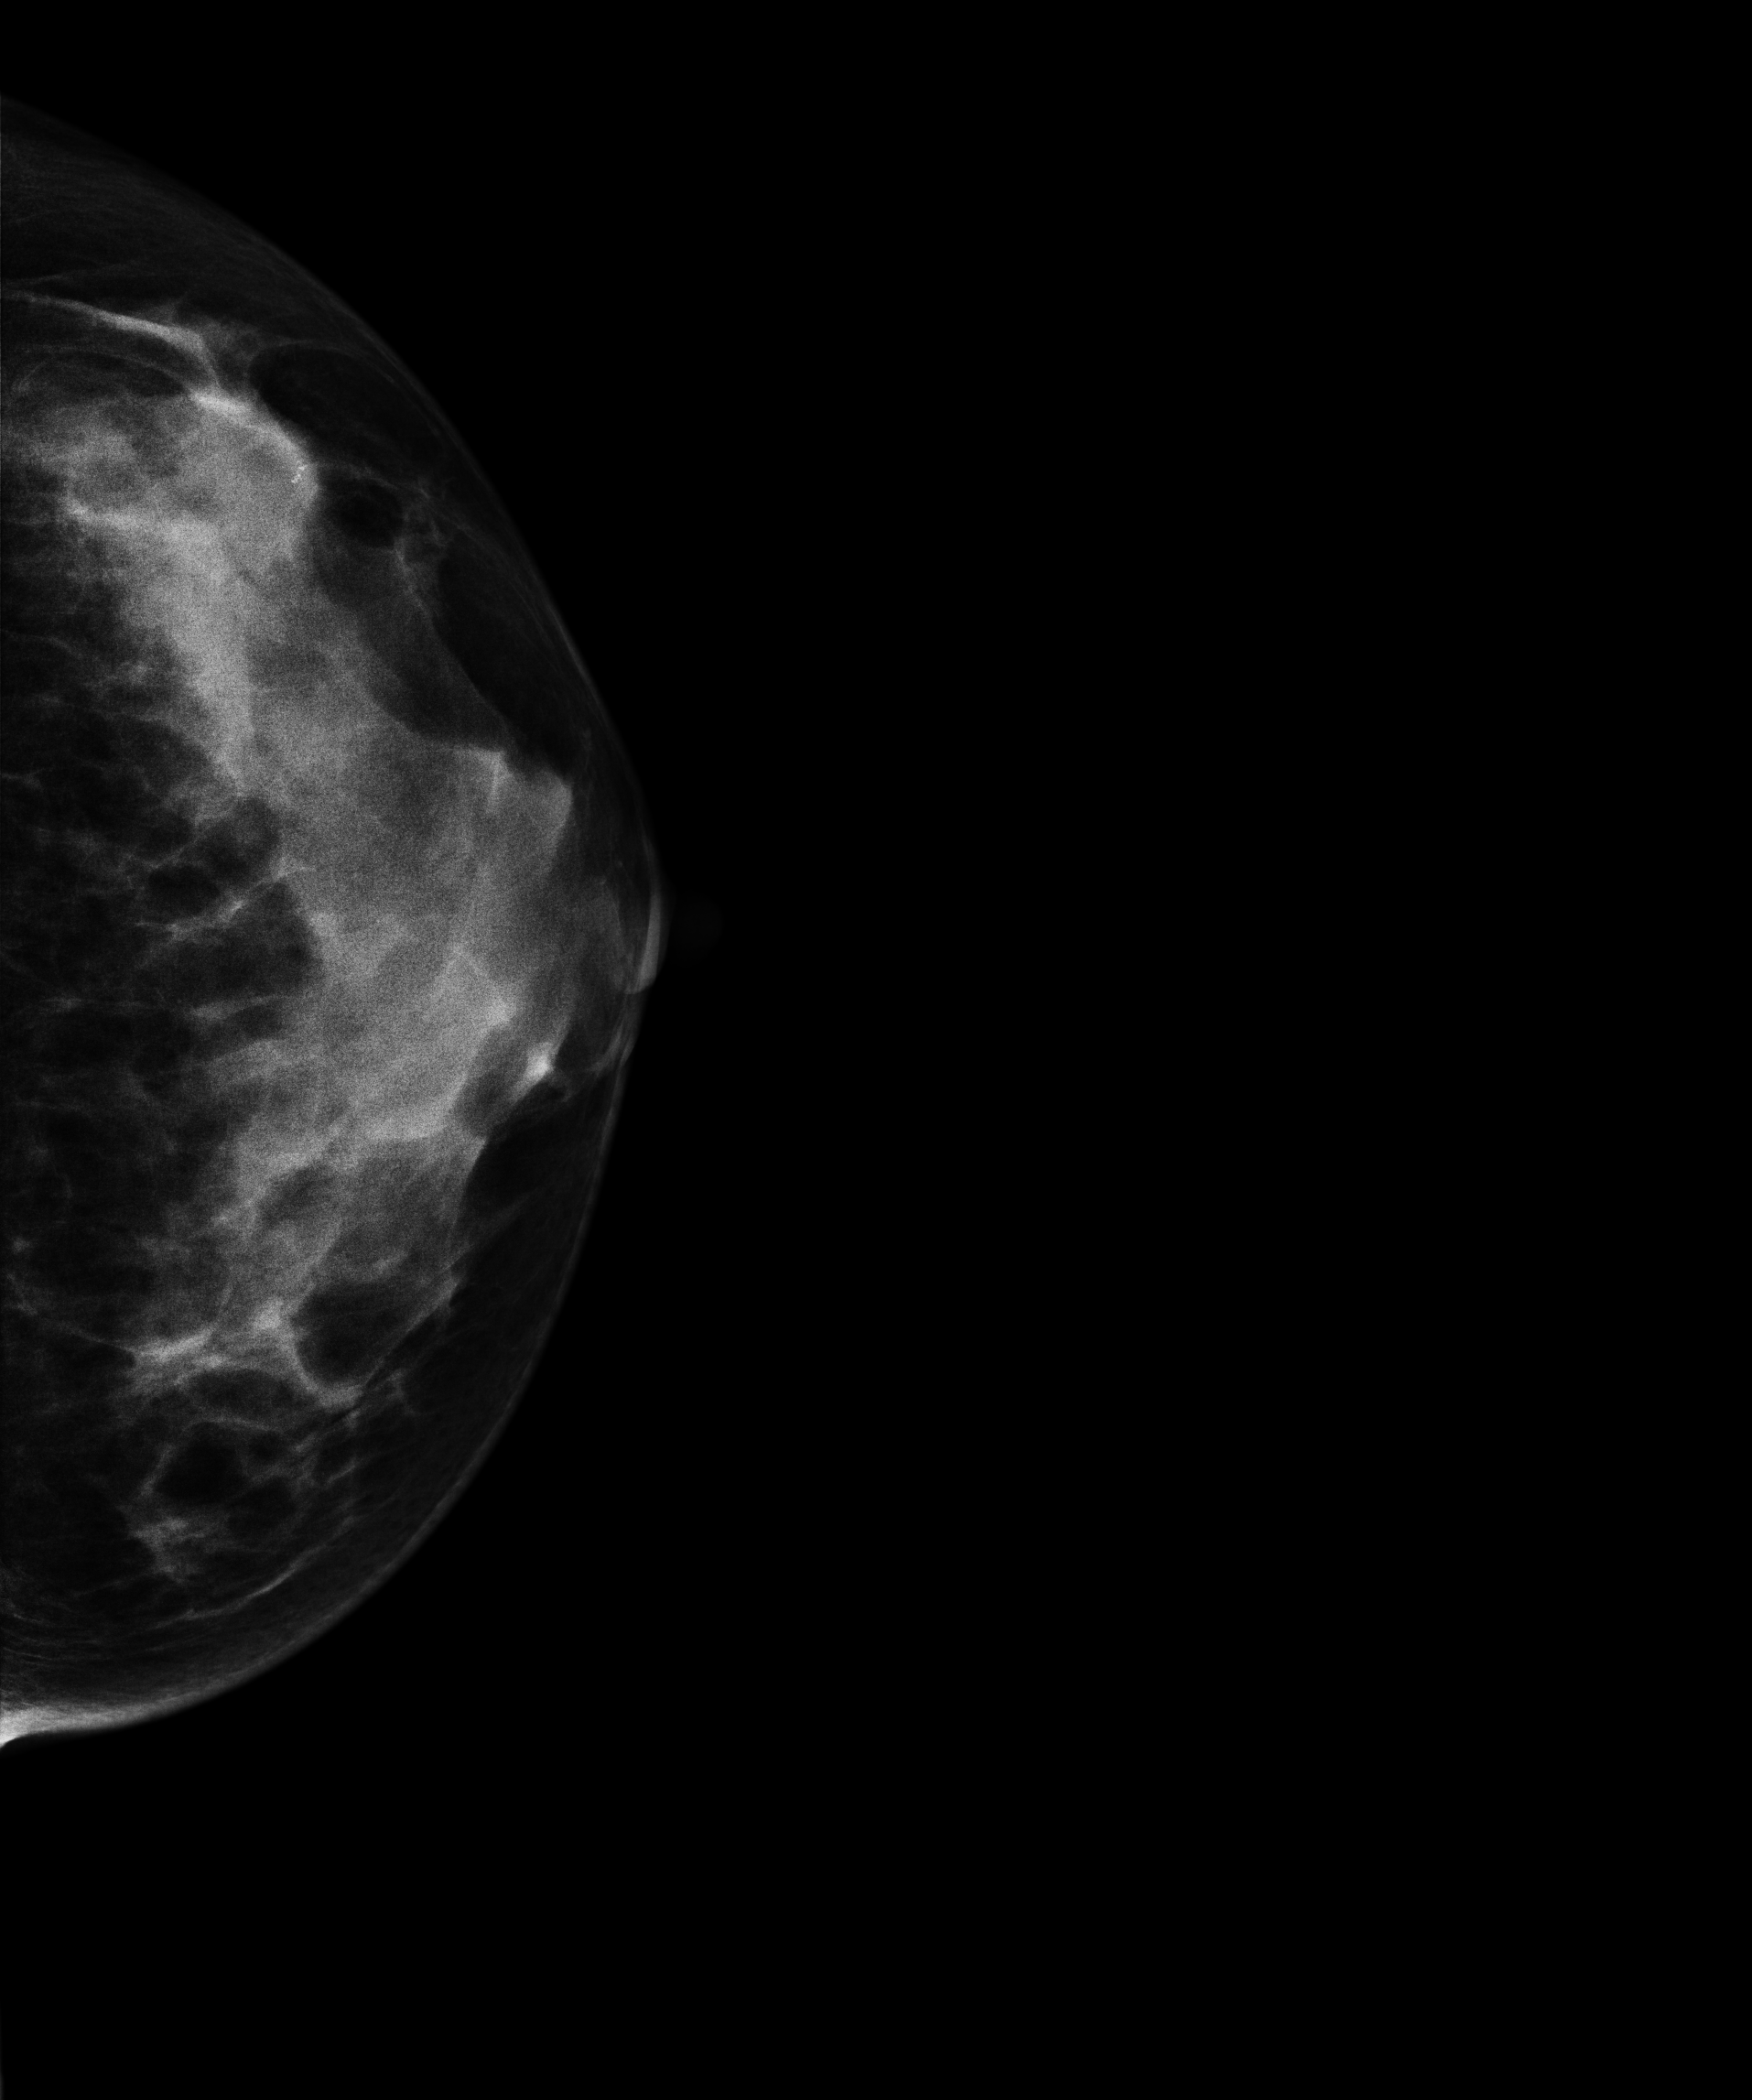
Mammogram — left CC. 34-year-old patient.
This breast has a mass and calcifications, biopsy-confirmed malignant. Molecular subtype: luminal B.